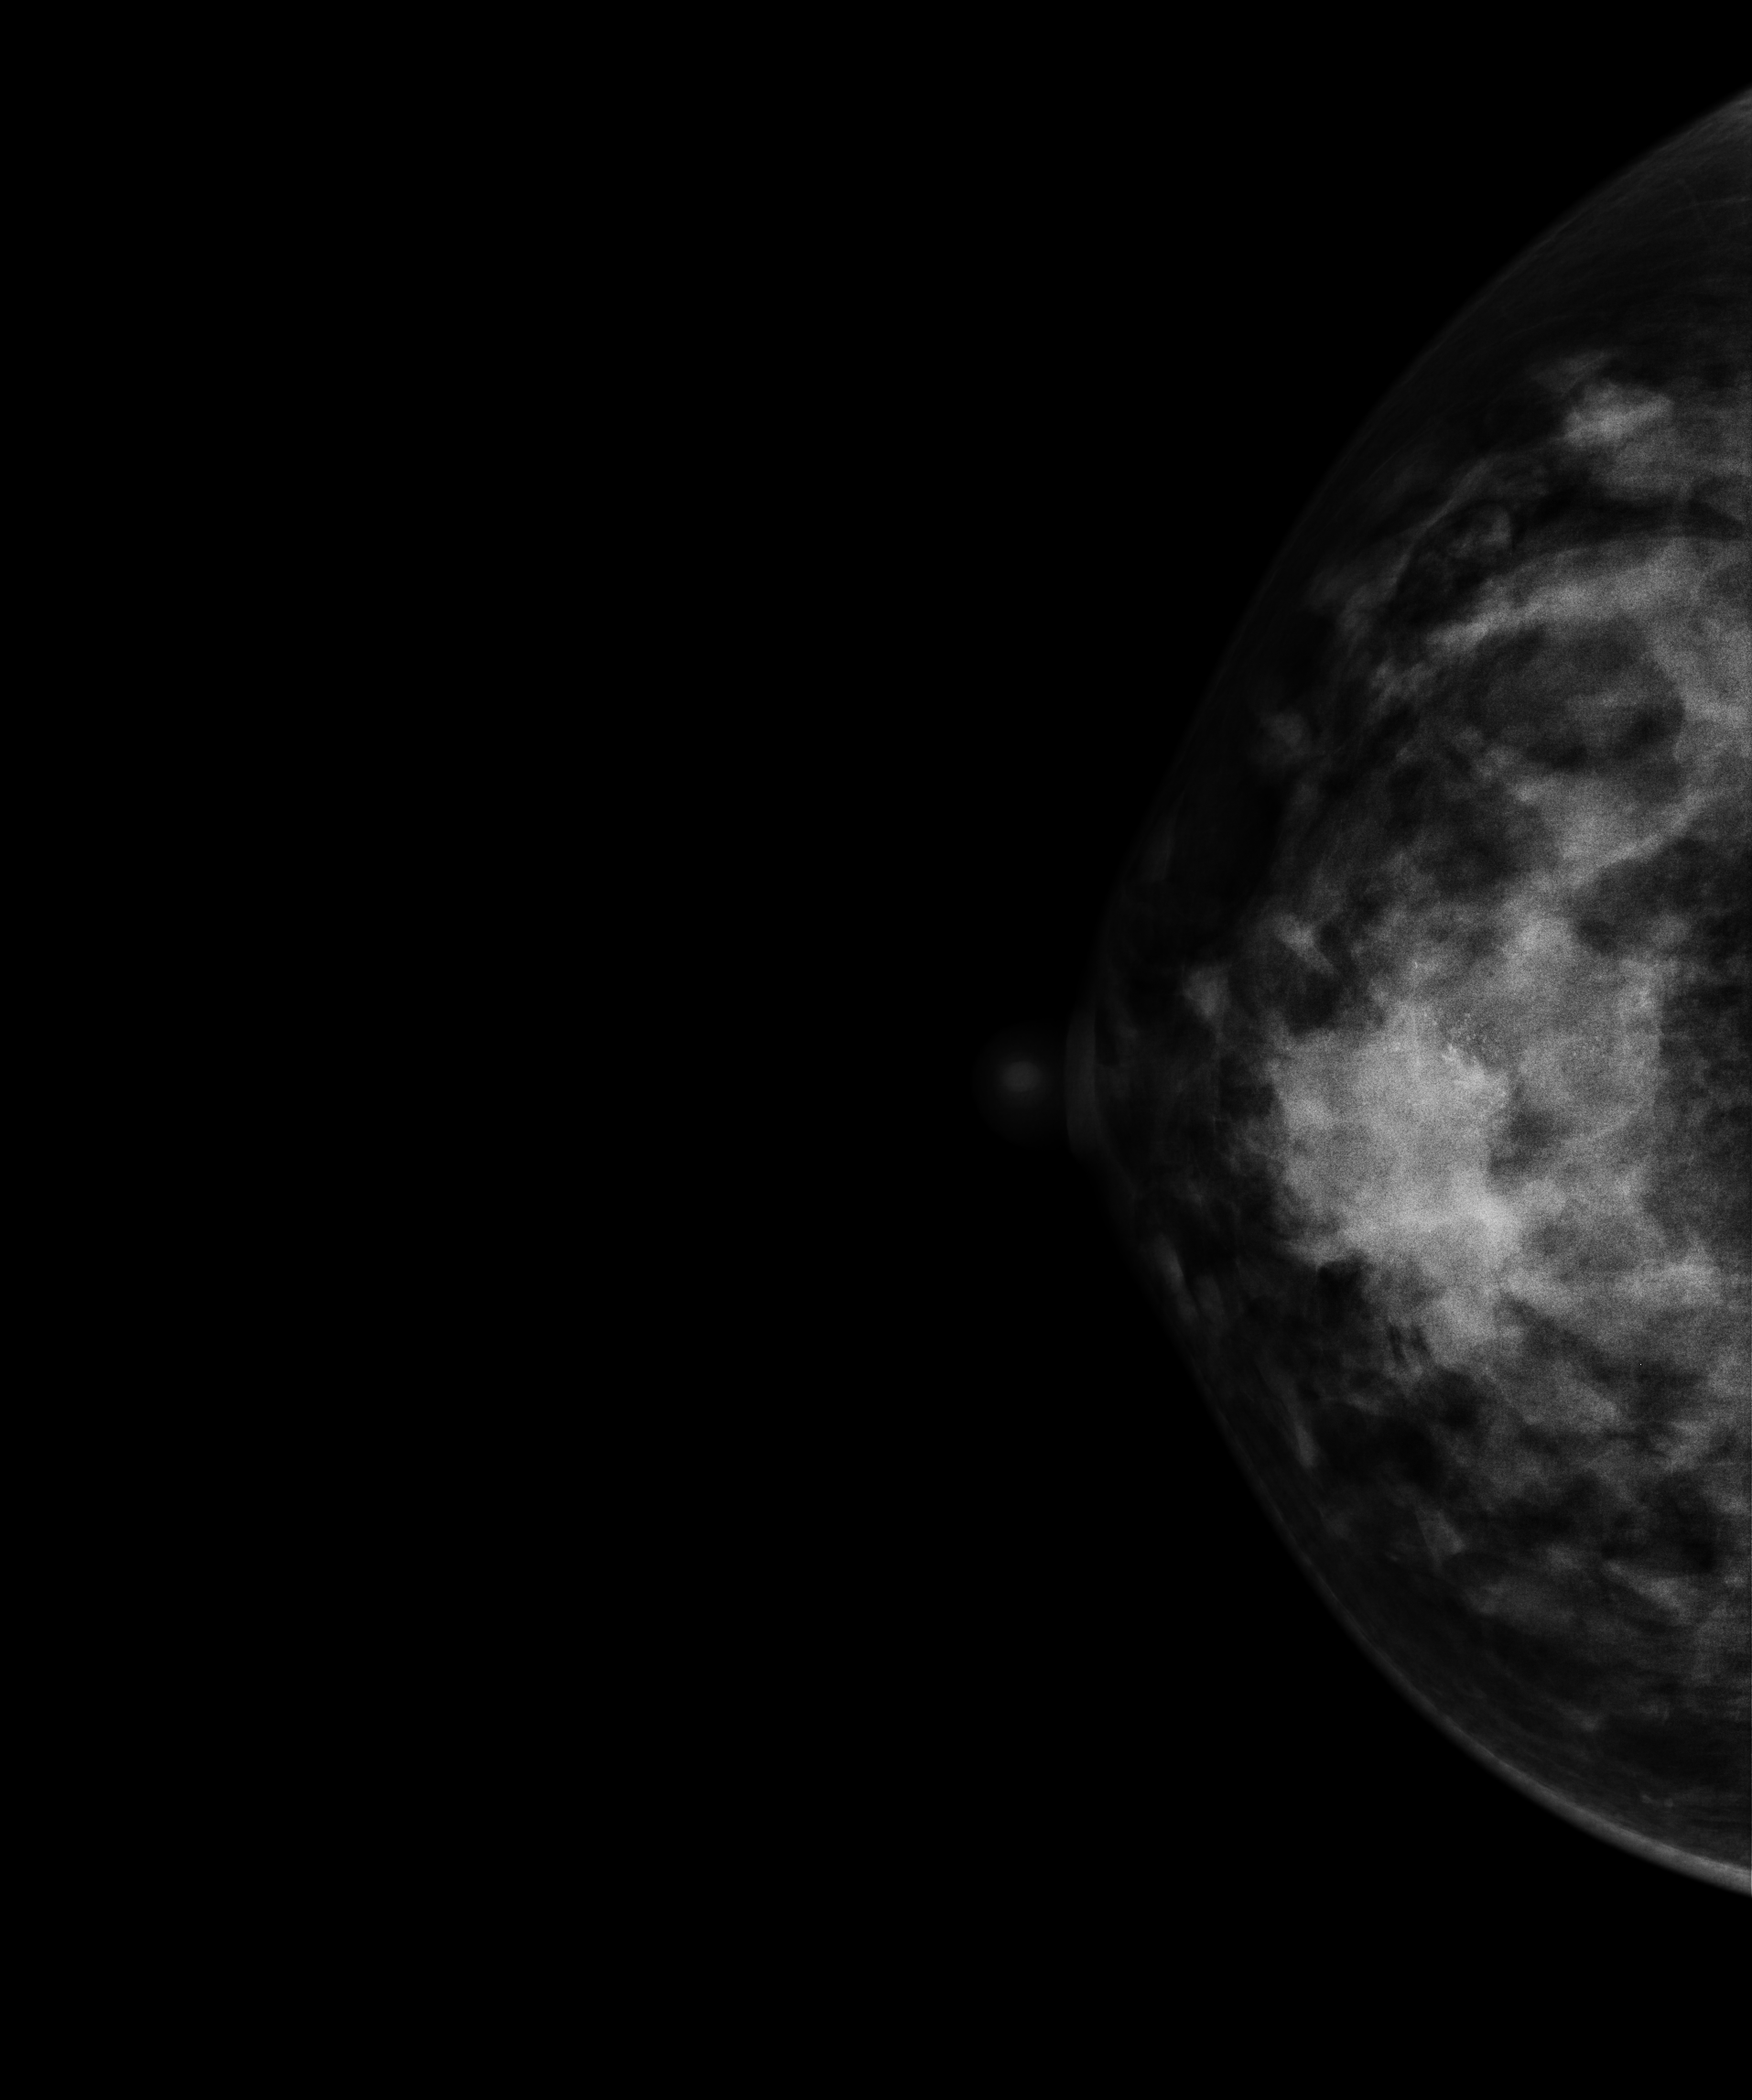
Right-breast mammogram, CC. 29-year-old patient.
This breast has a mass and calcifications, biopsy-confirmed malignant.